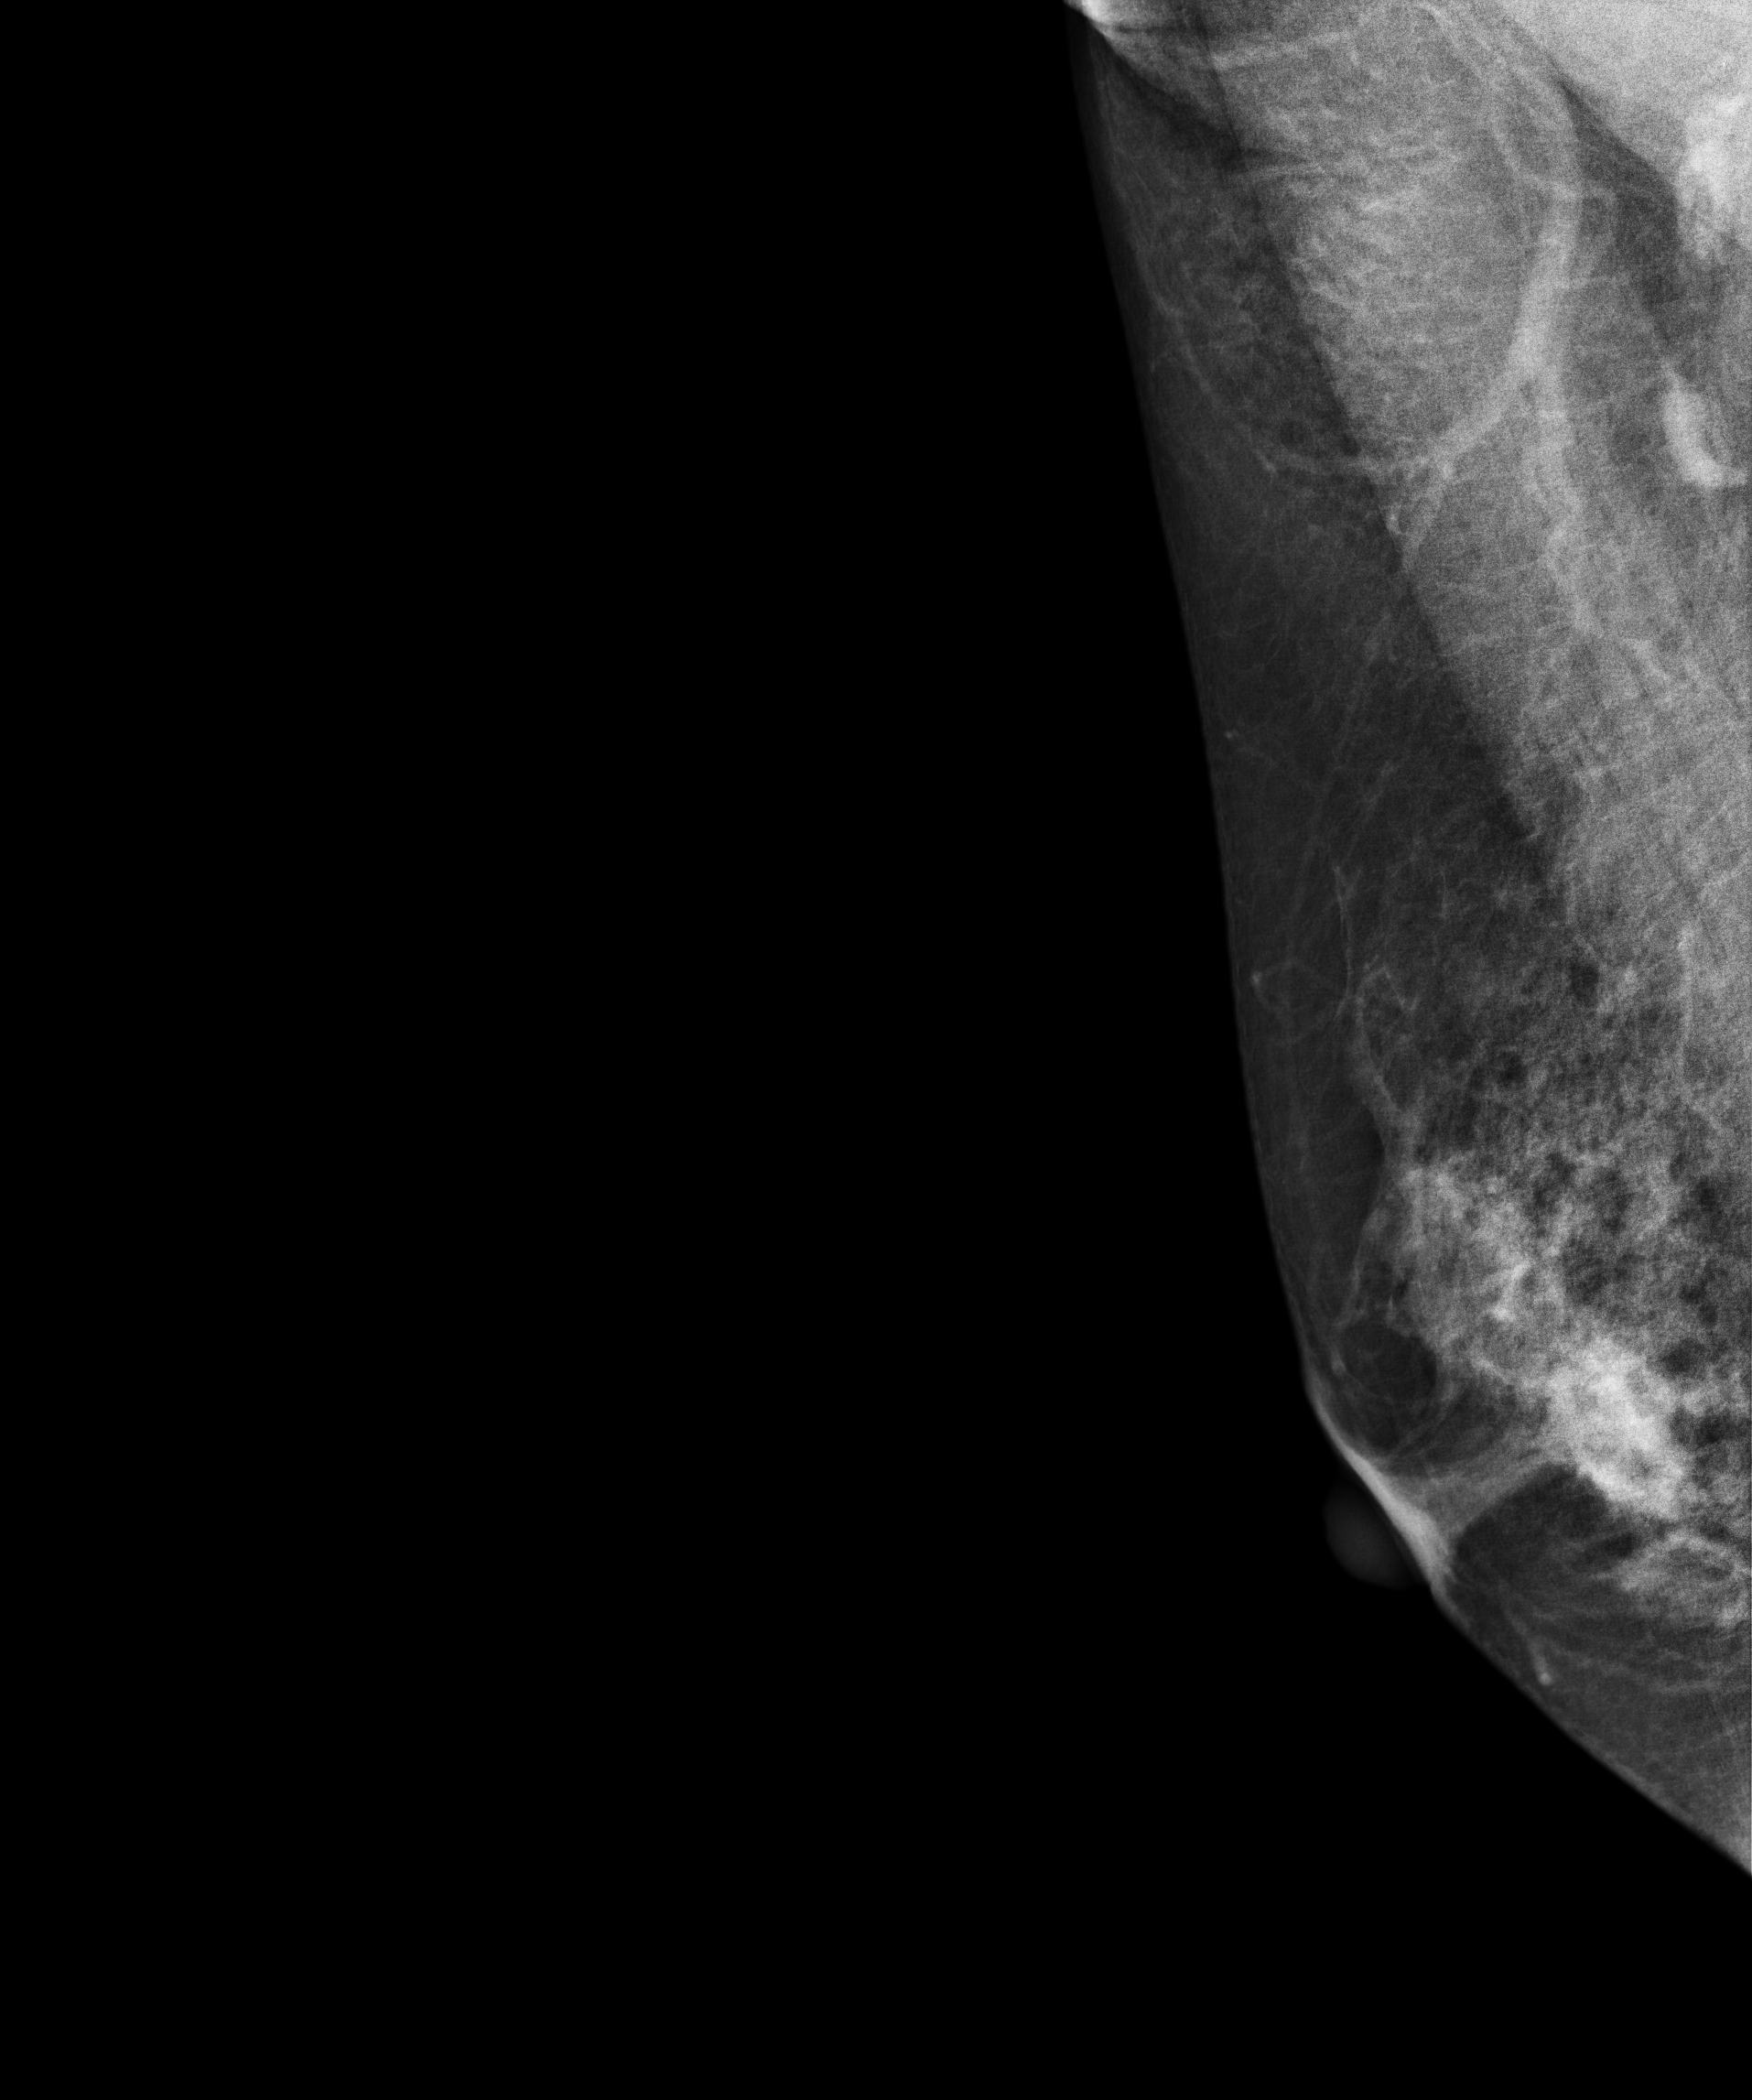
MLO mammogram of the right breast. 43 y/o patient.
This breast has a mass, biopsy-confirmed benign.